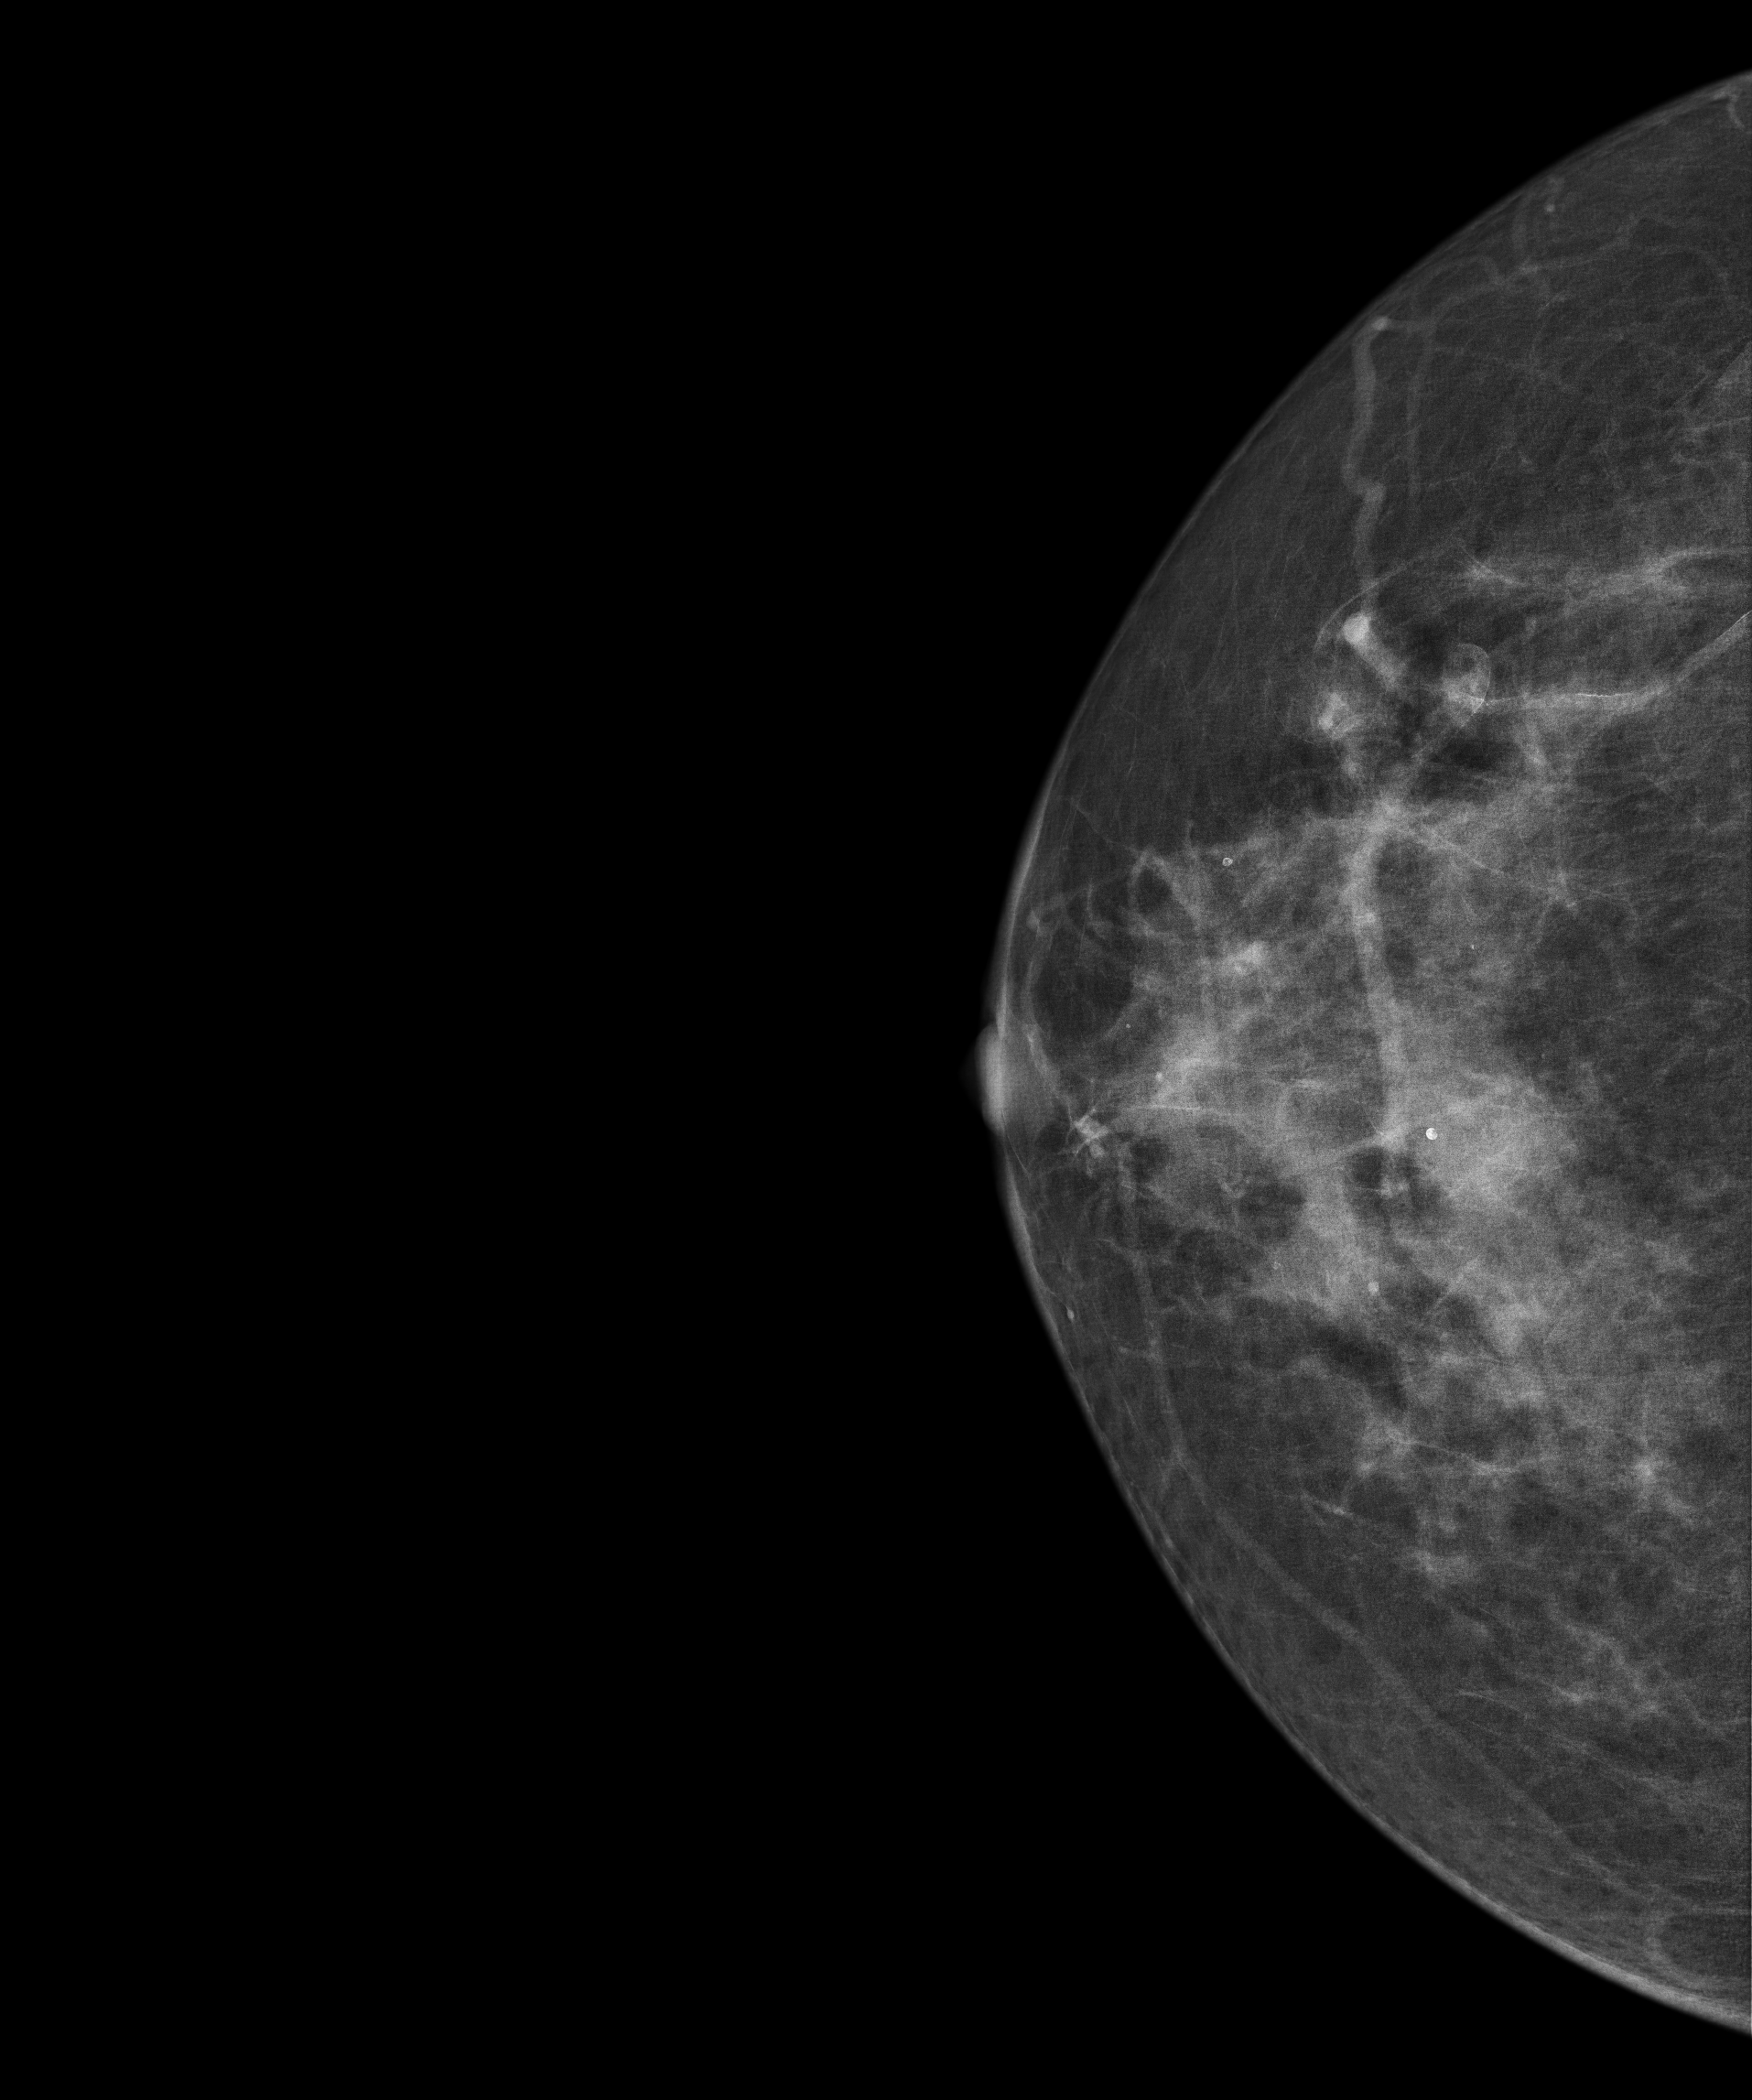
Digital mammography. Right breast, cranio-caudal projection. 63 y/o patient.
Contralateral breast — no documented abnormality on this side.